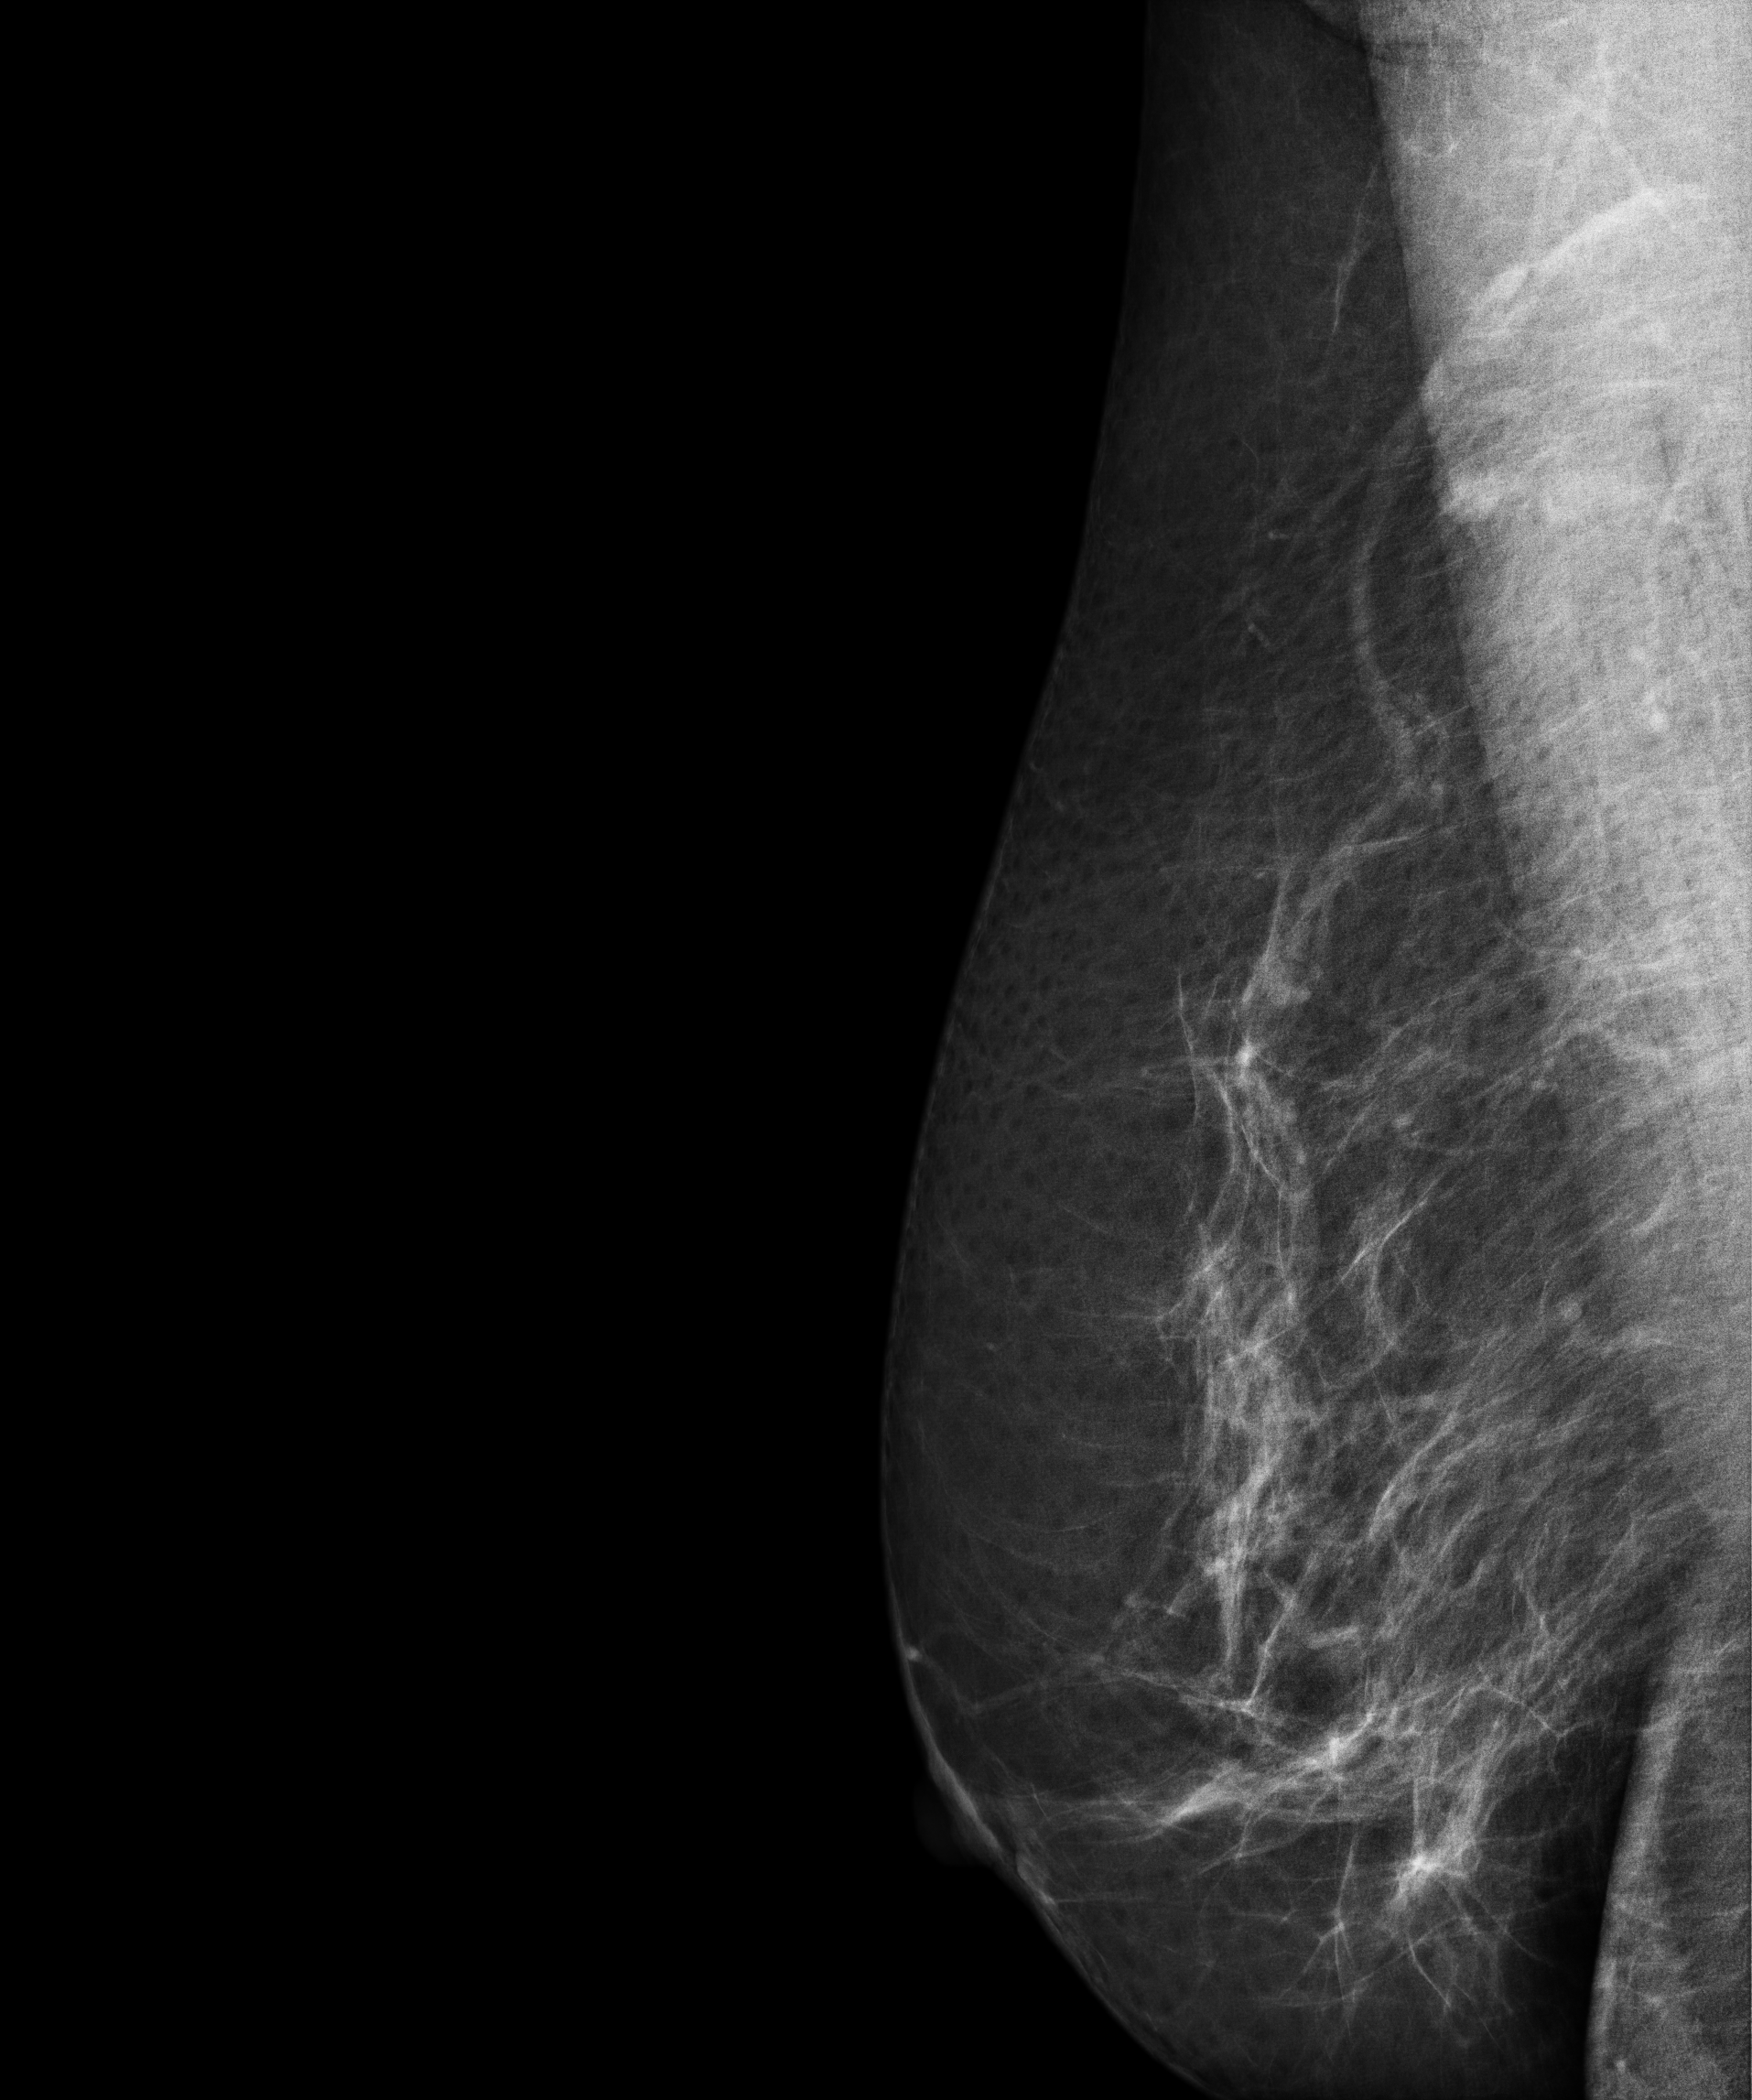
MLO mammogram of the left breast. 60-year-old patient.
This breast has a mass, biopsy-proven malignant. Molecular subtype: triple-negative.